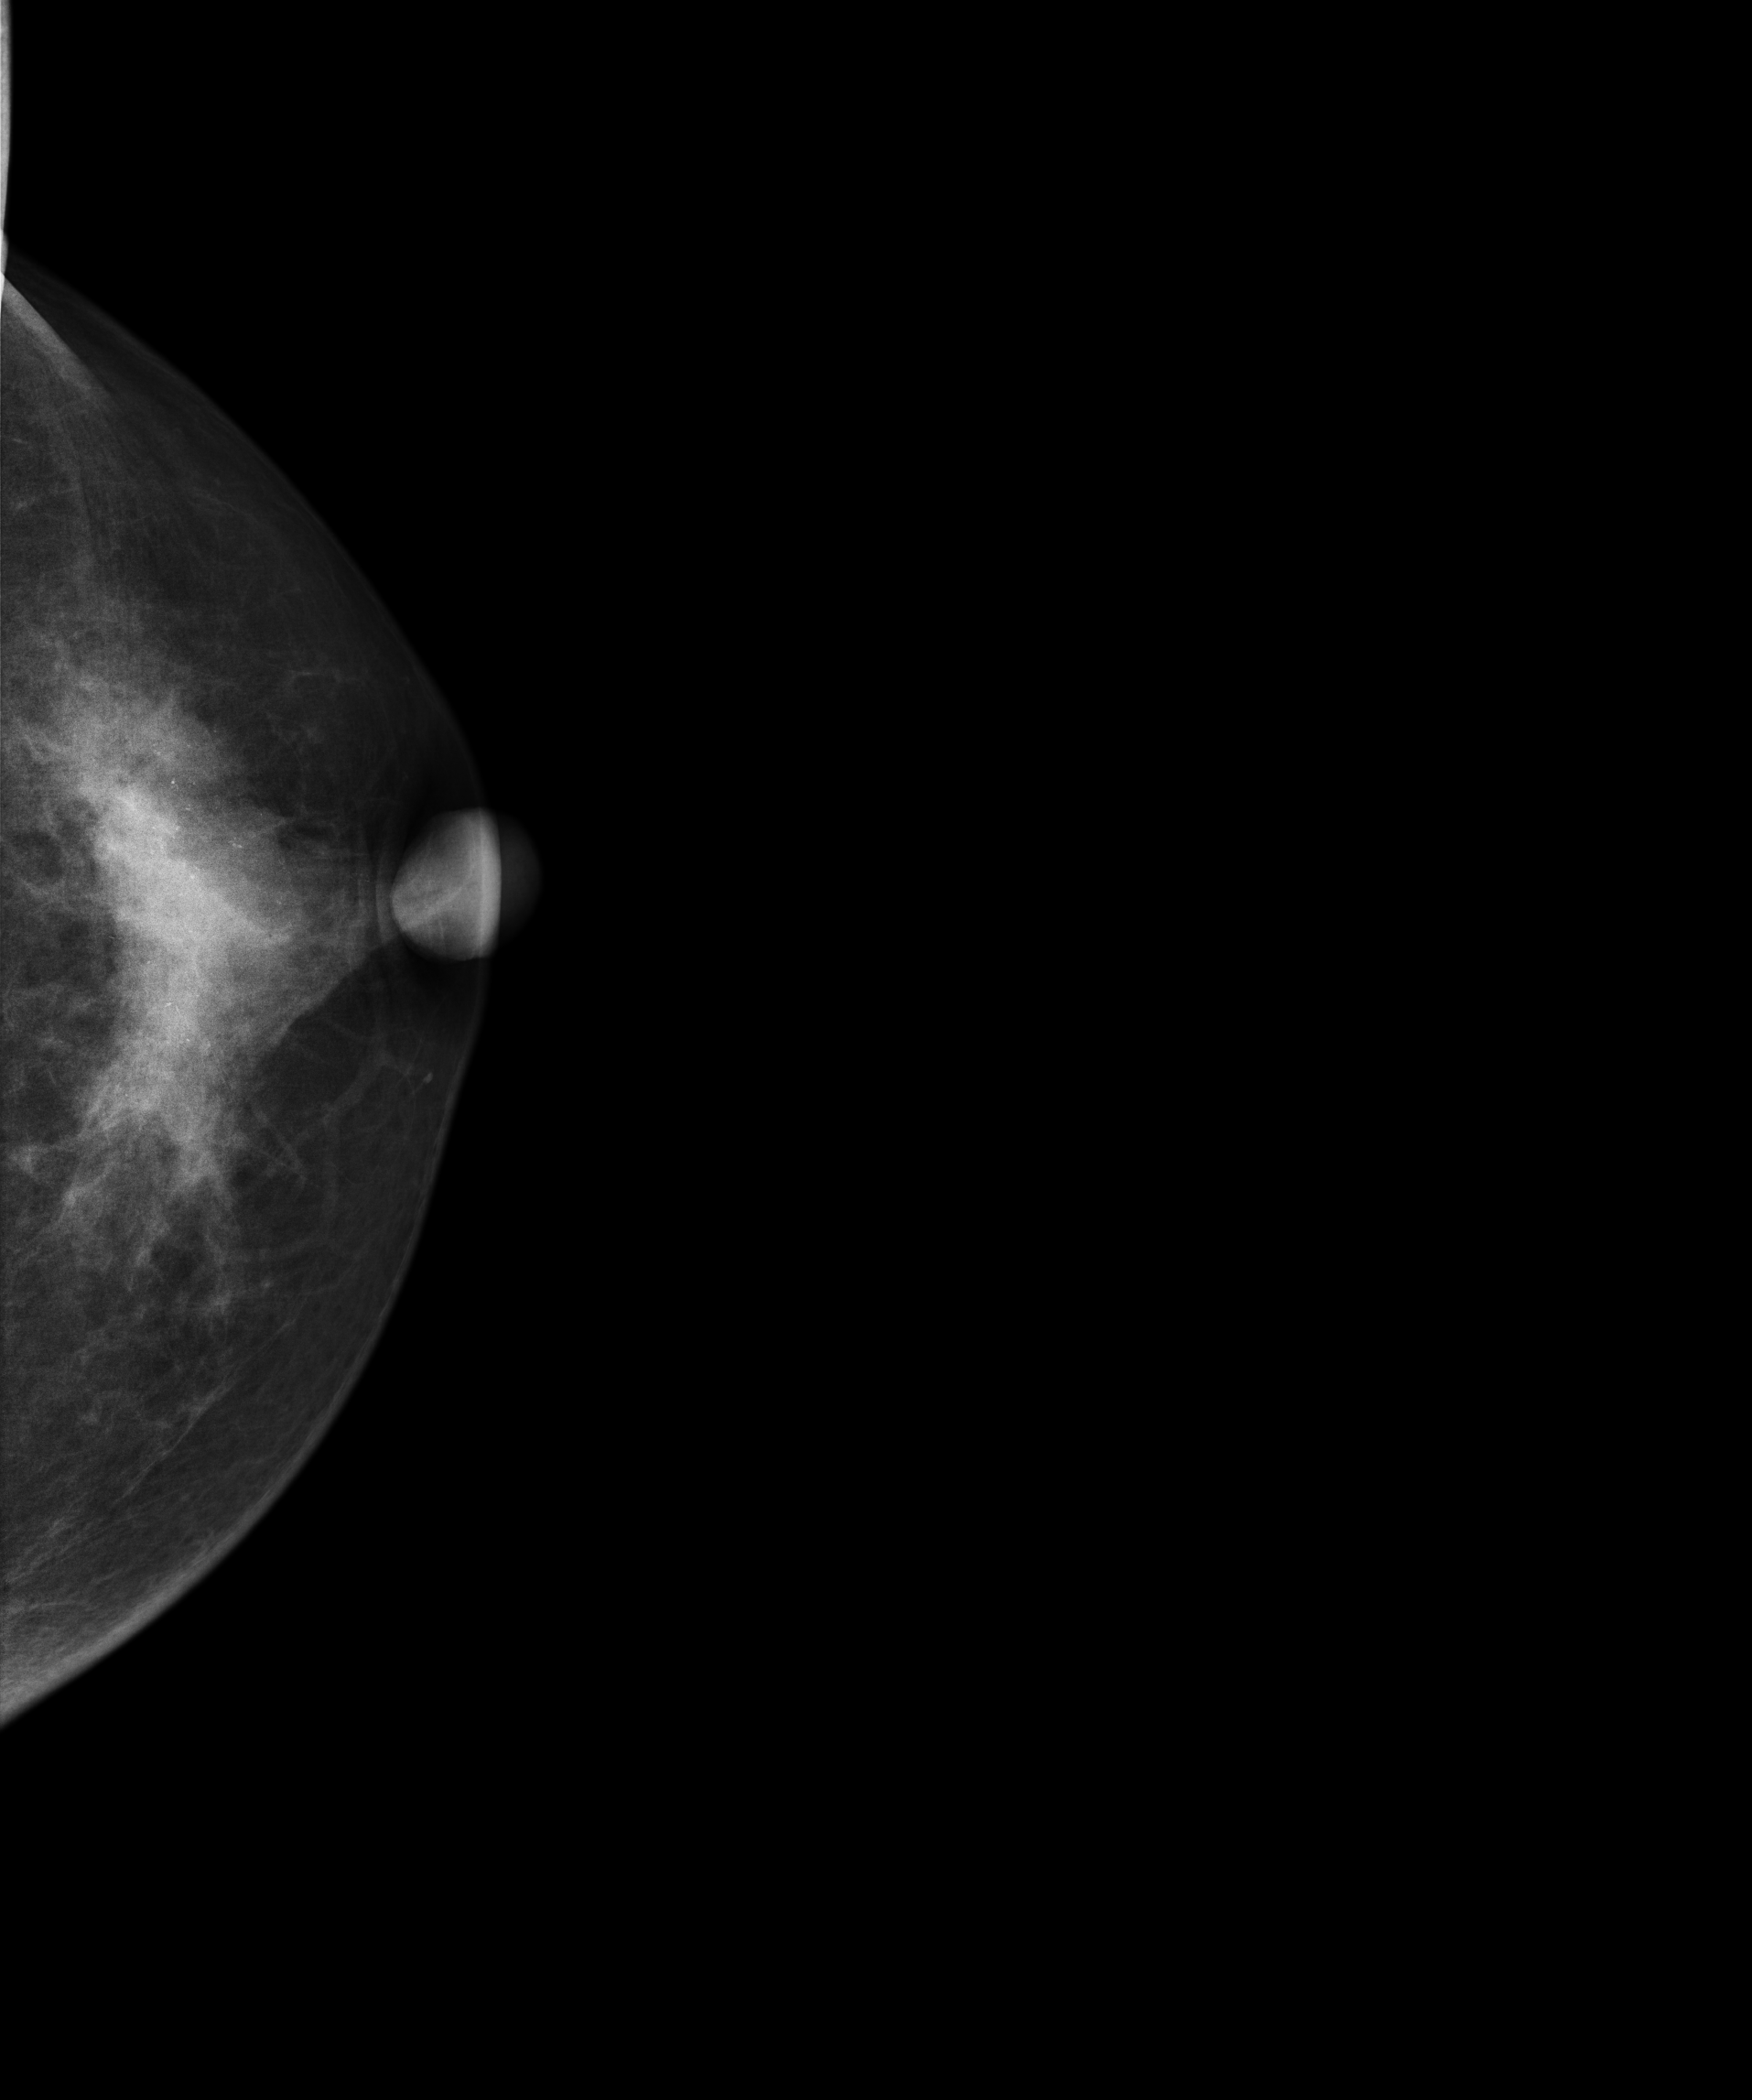
CC mammogram of the left breast. 57 y/o patient.
This breast has a mass and calcifications, pathology-confirmed malignant. Molecular subtype: HER2-enriched.